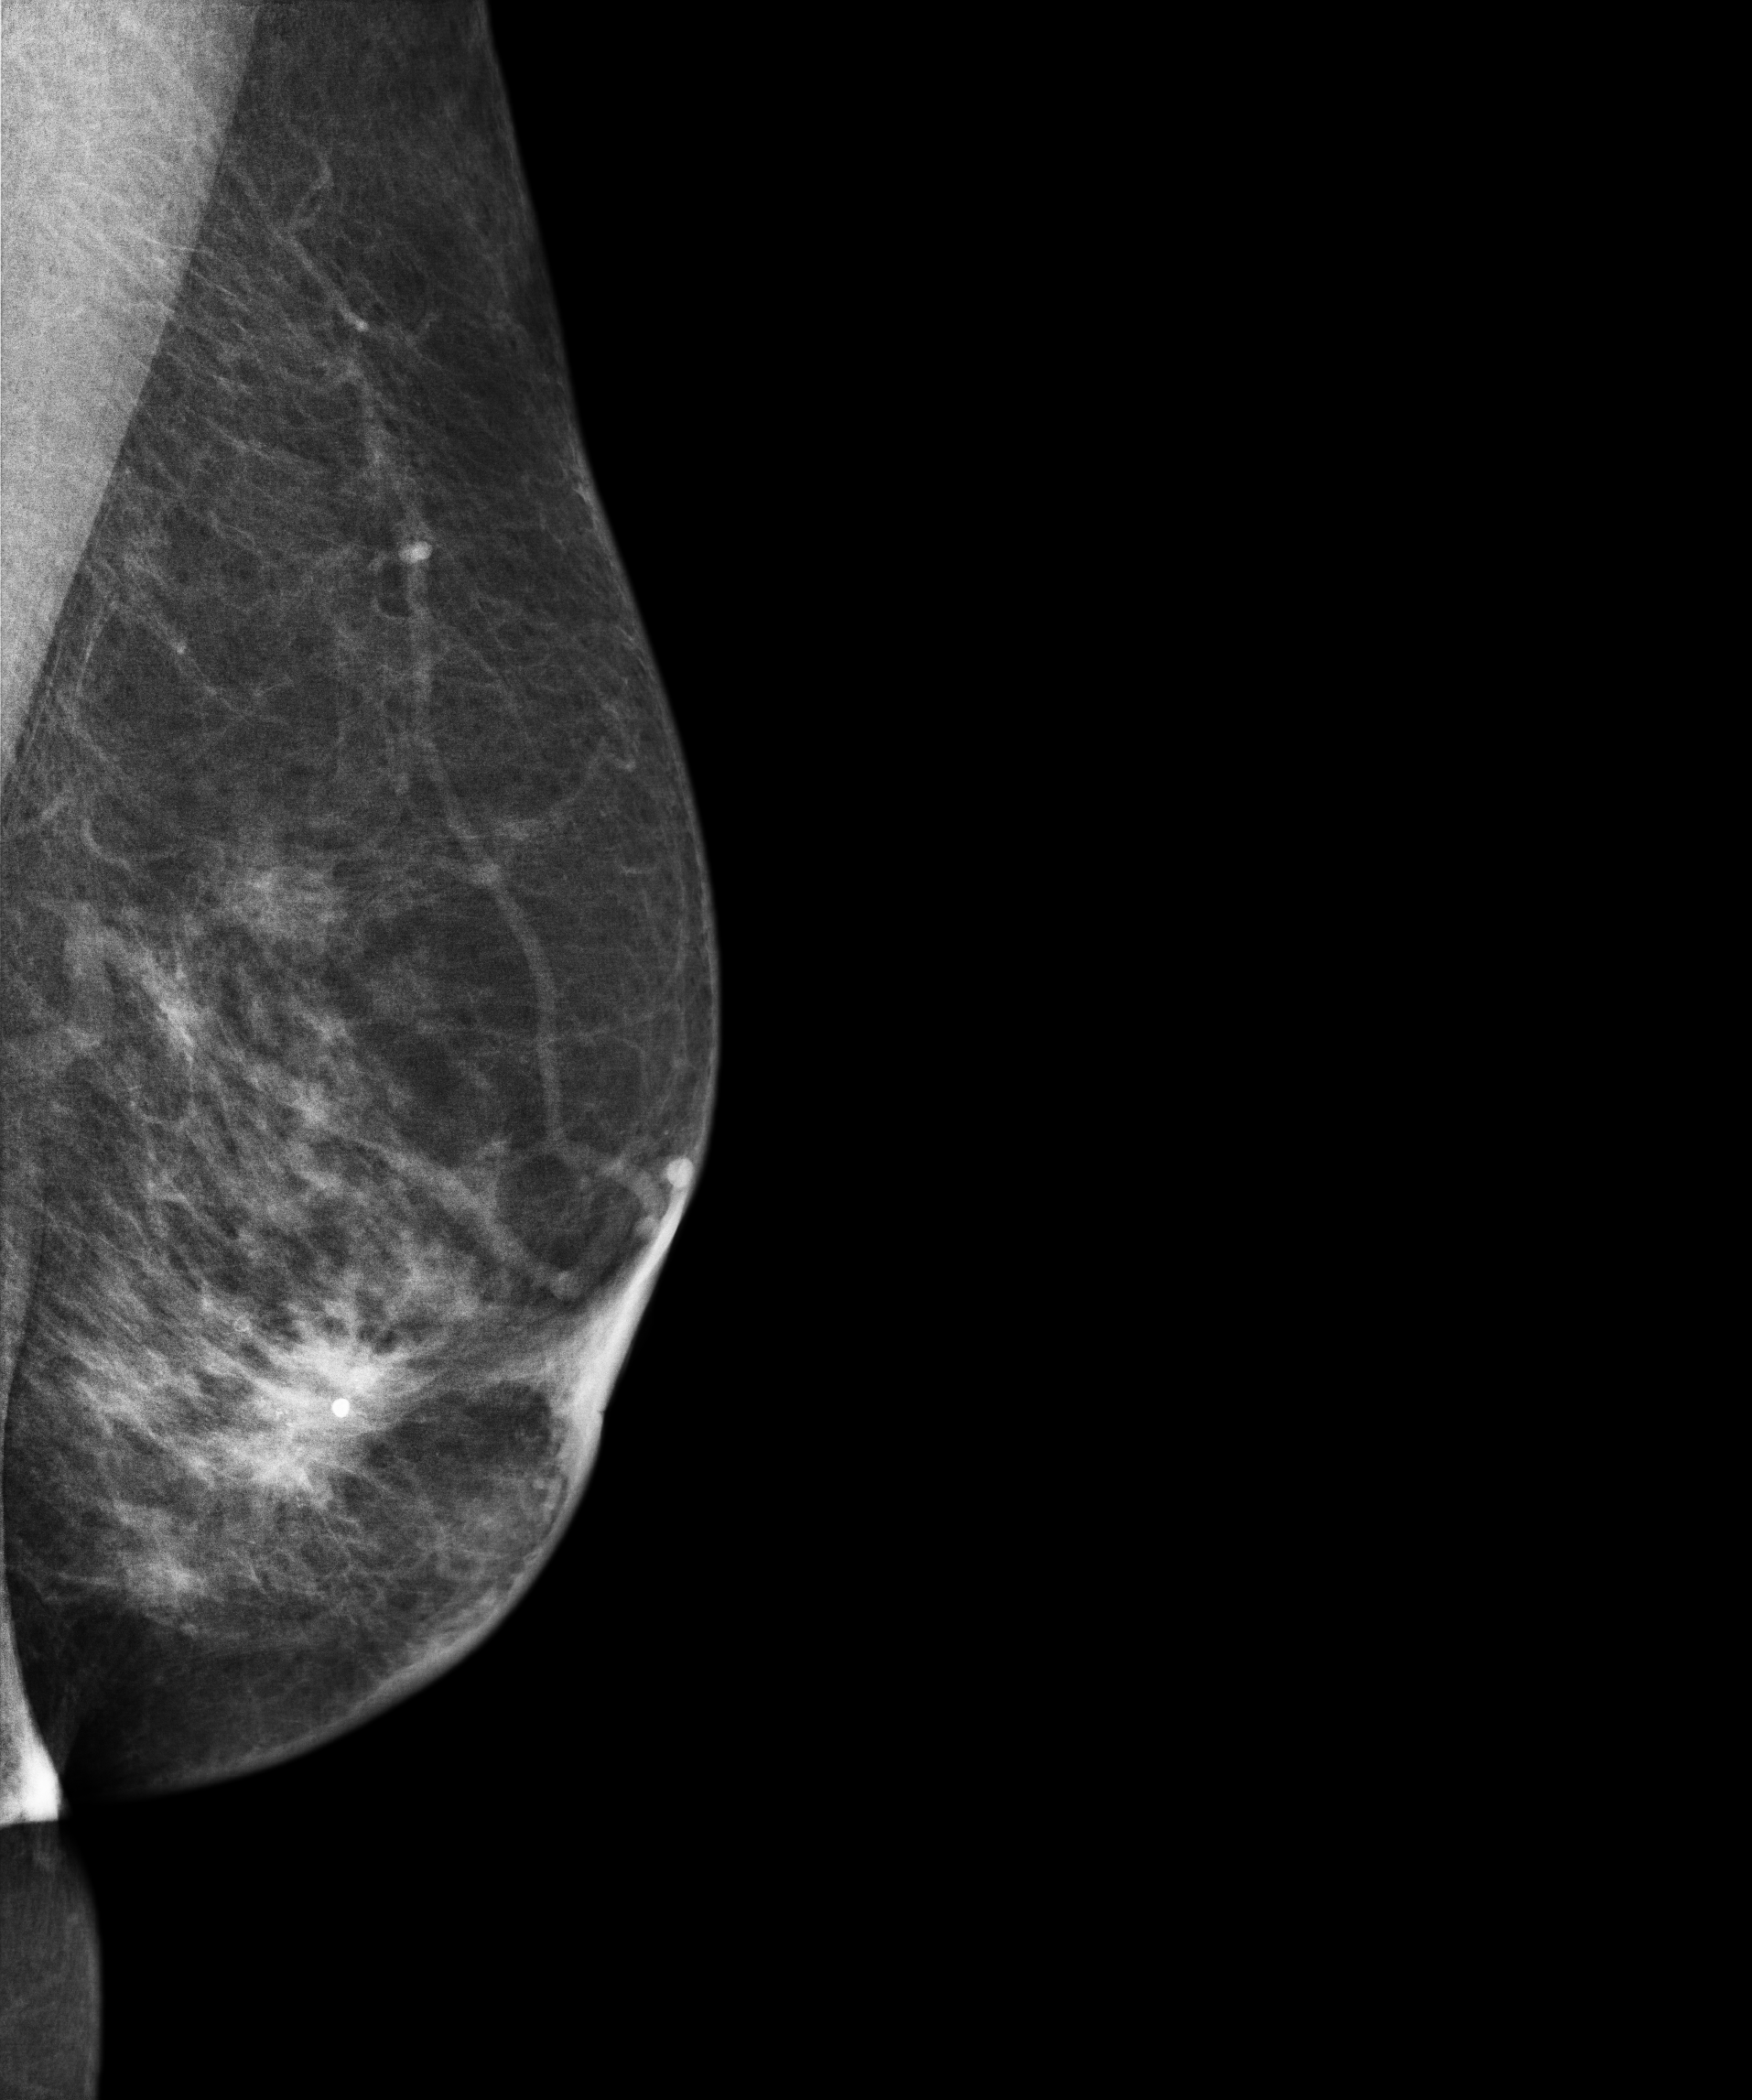
Left-breast mammogram, medio-lateral oblique. Patient age 73.
This breast has a mass and calcifications, biopsy-proven malignant.